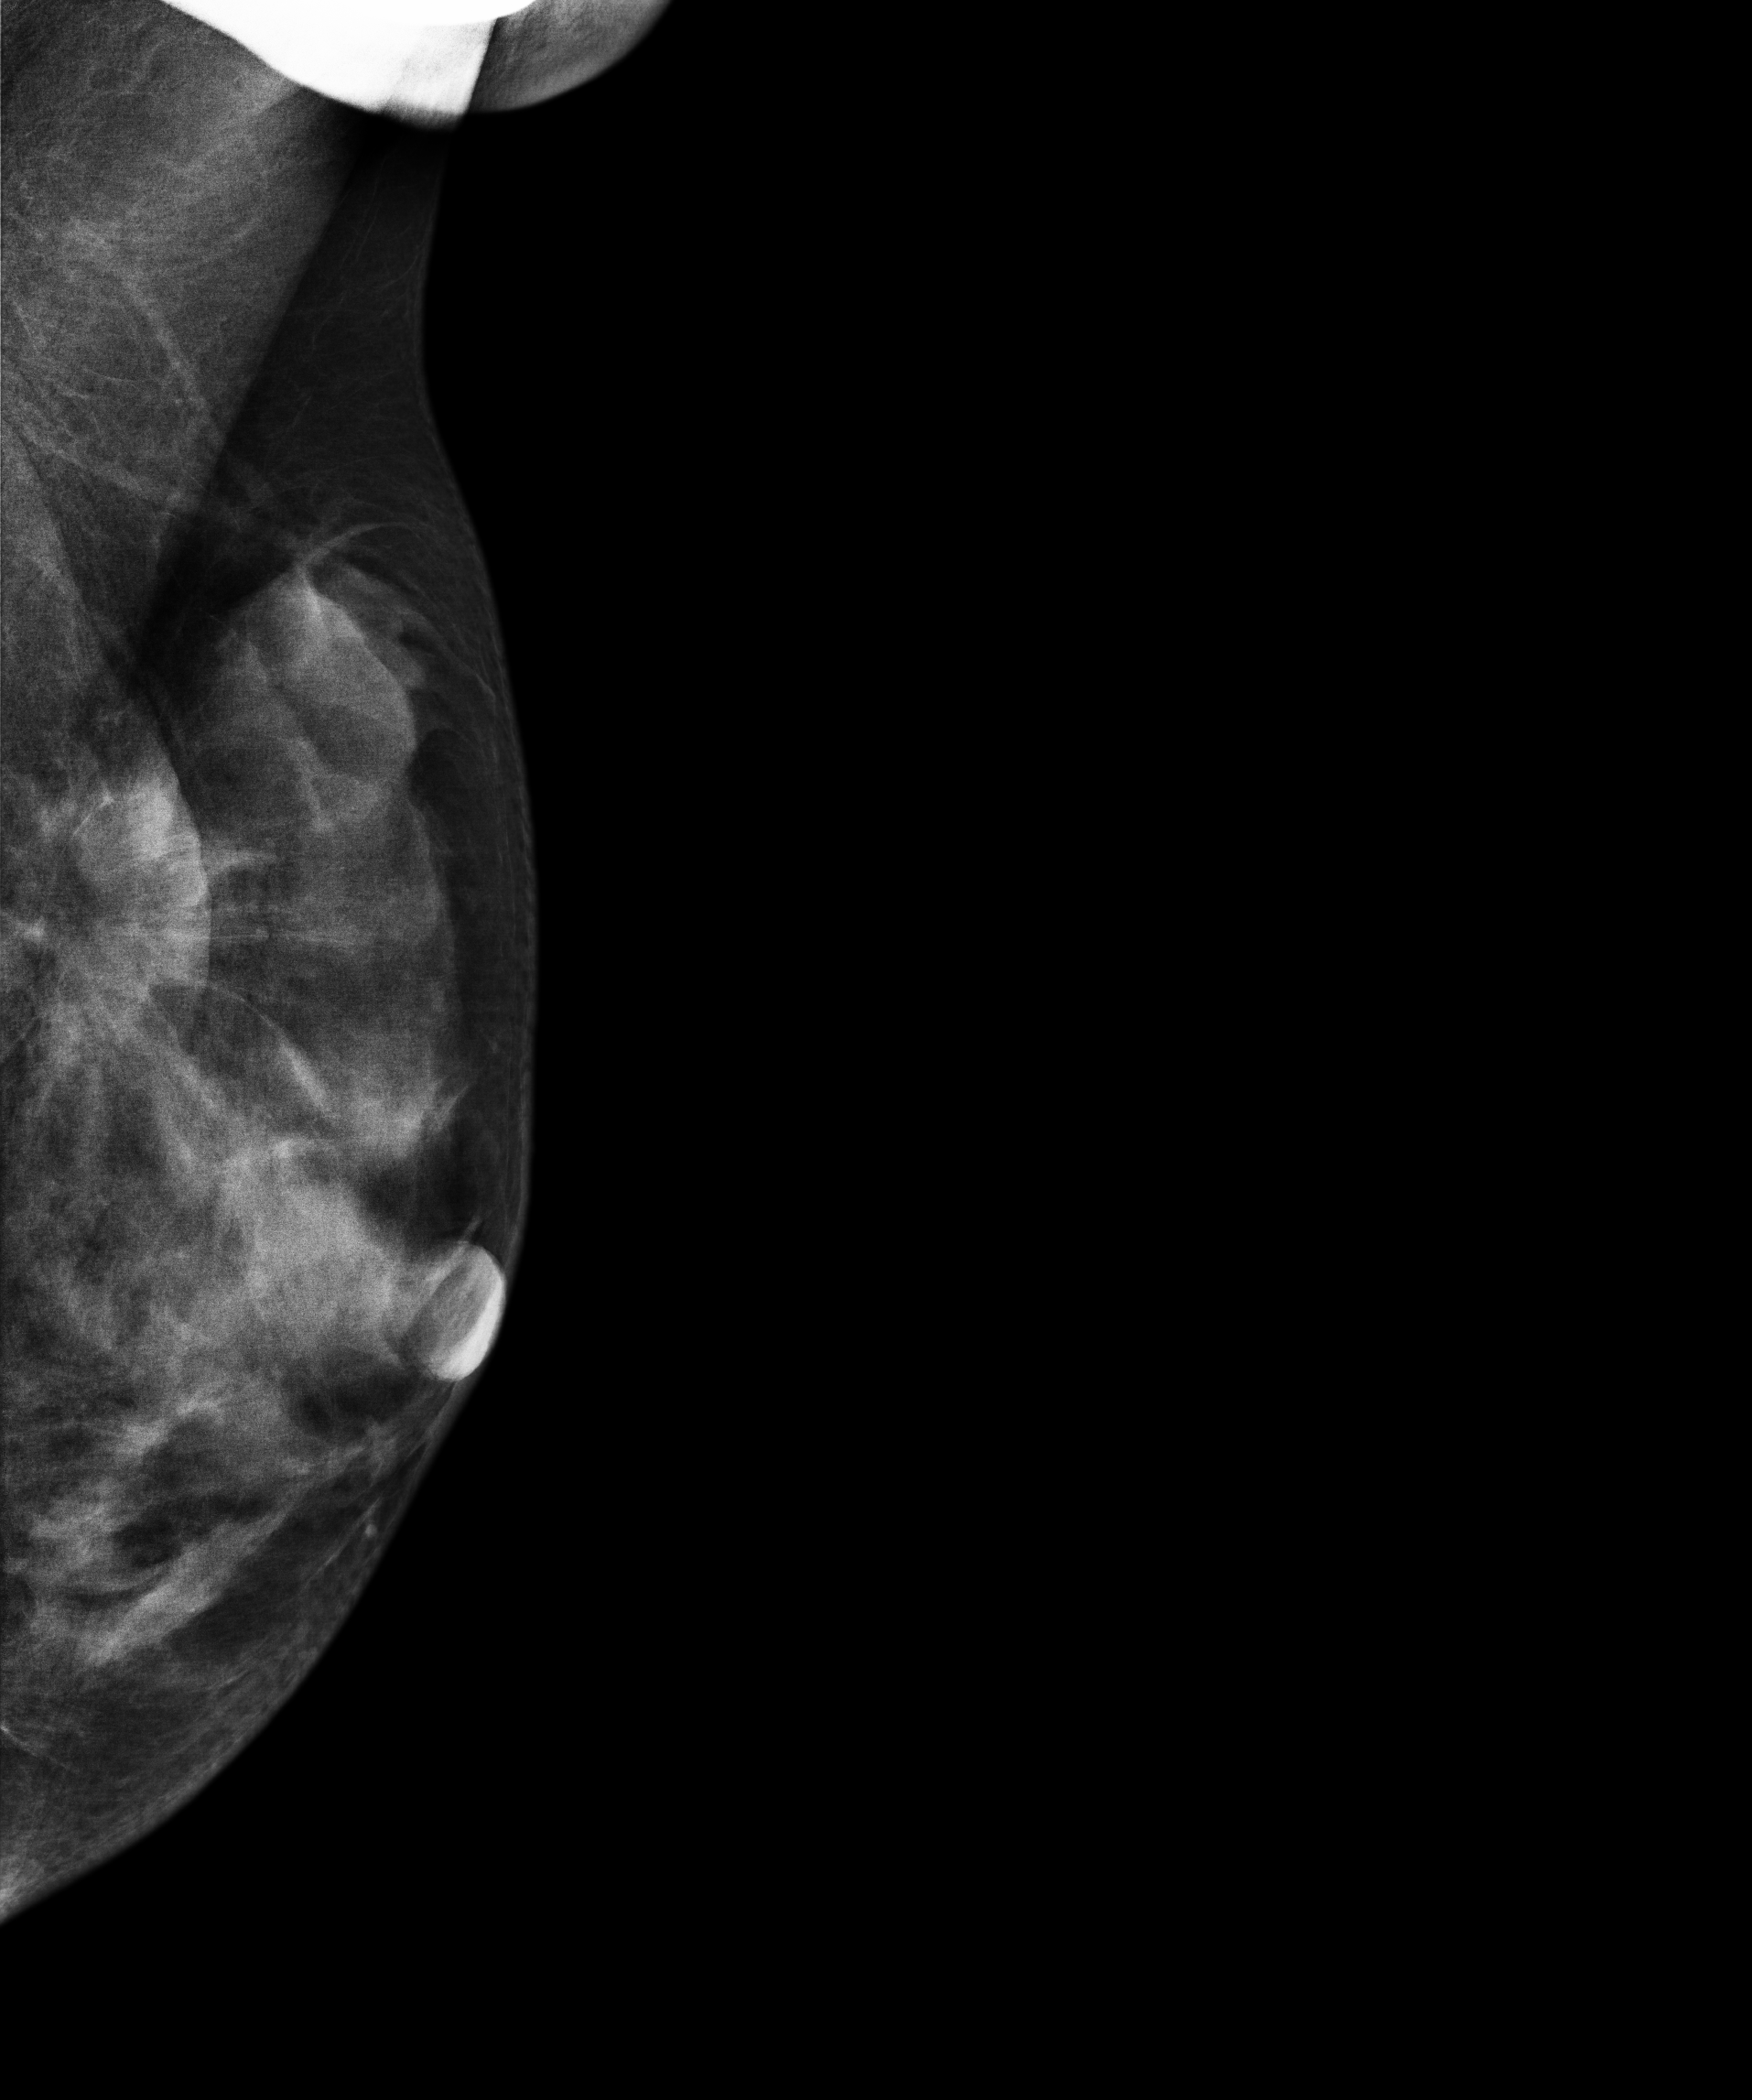
Left-breast mammogram, medio-lateral oblique. Patient age 28.
This breast has a mass, biopsy-proven malignant.